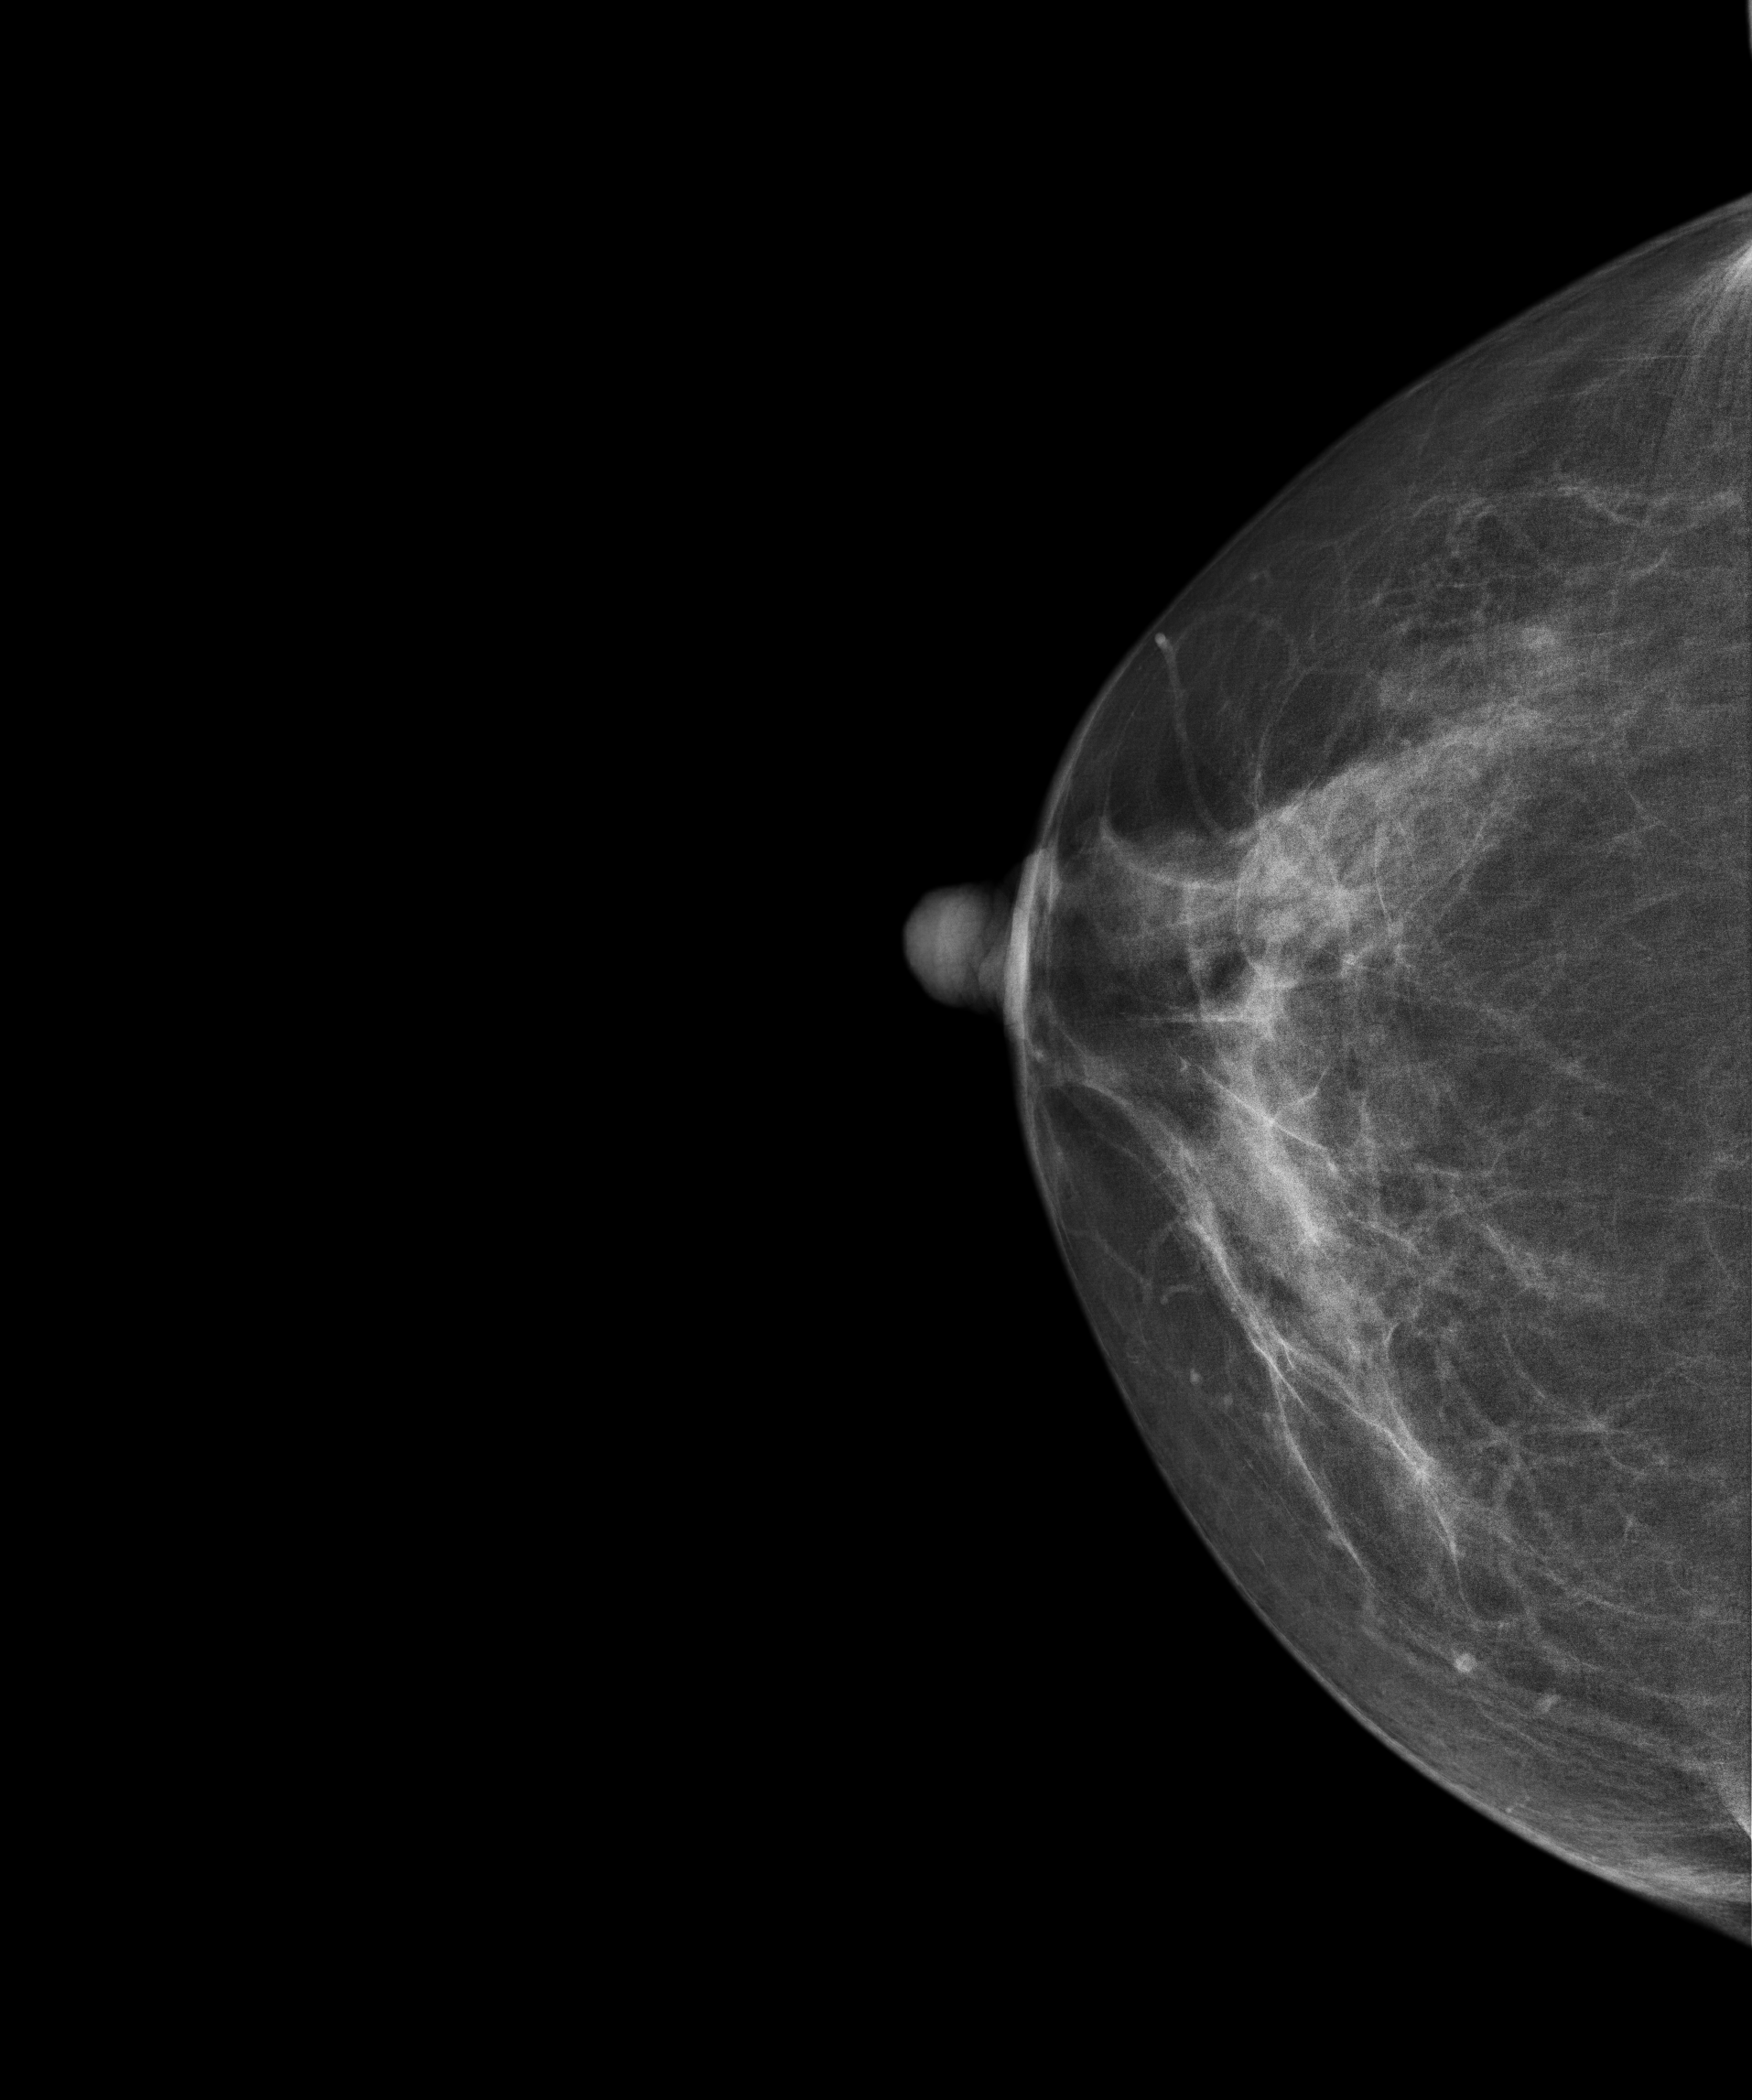
Mammogram, right breast, cranio-caudal view. 53 y/o patient.
Contralateral breast — no documented abnormality on this side.